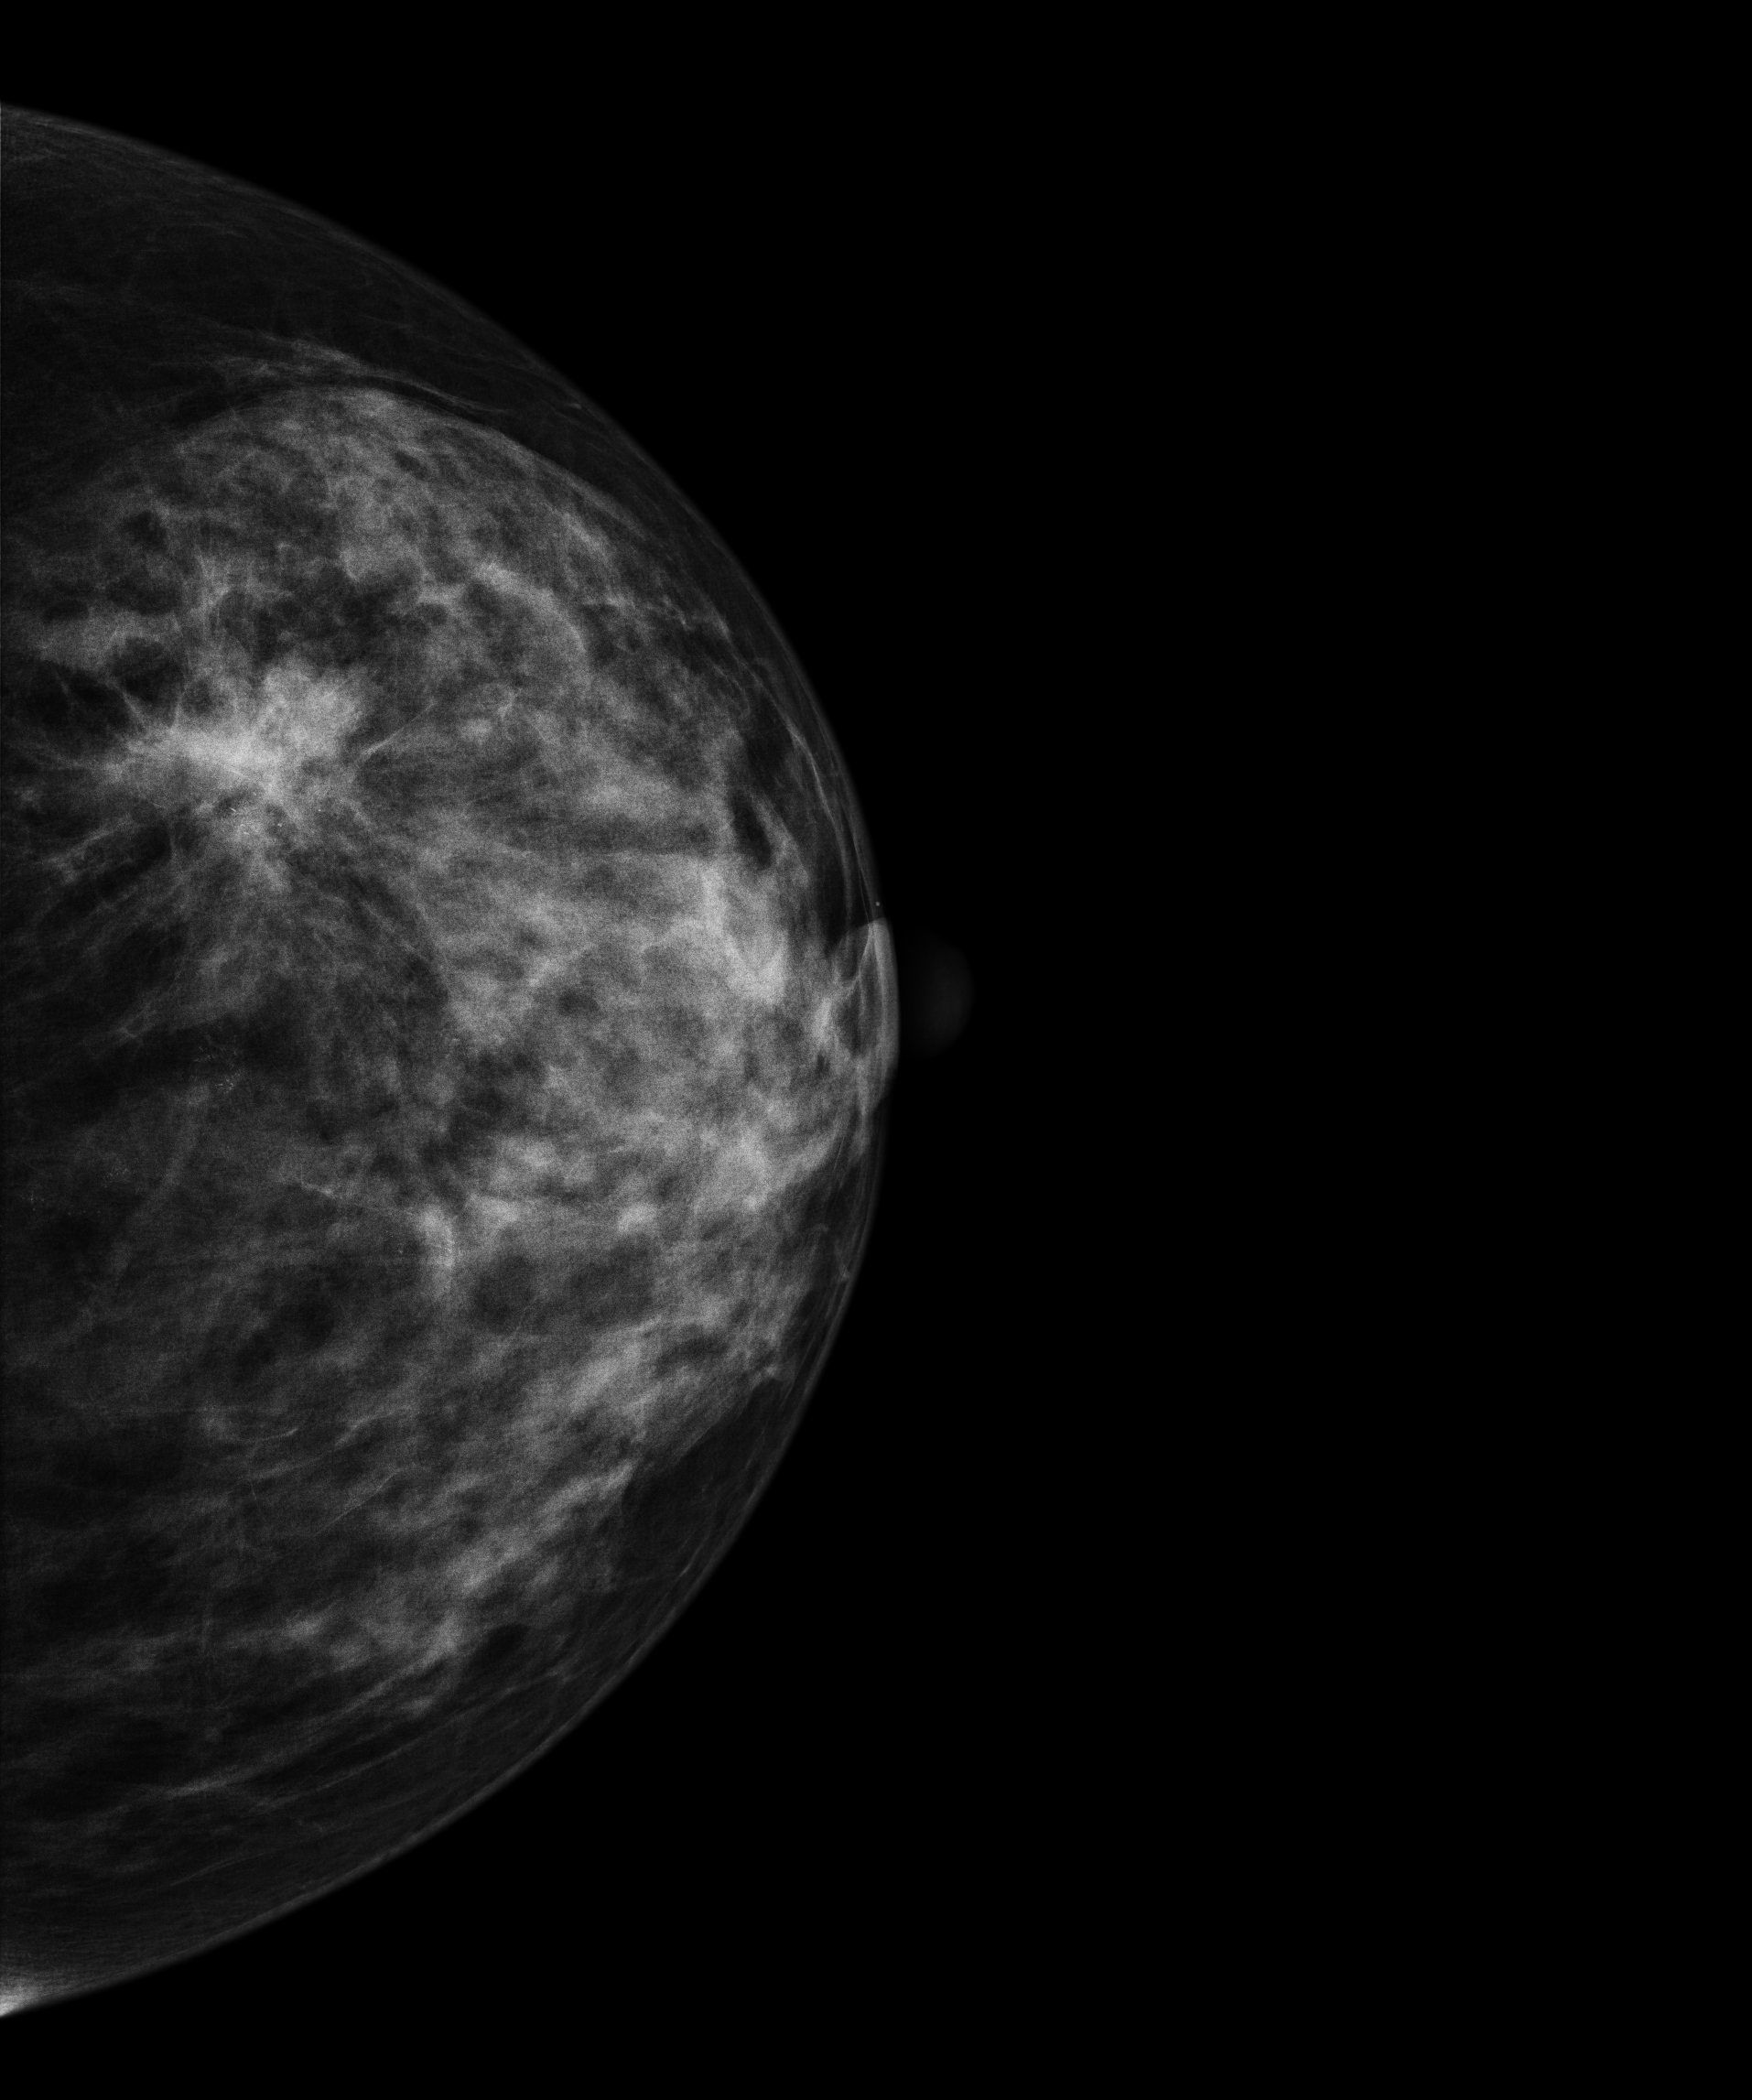
Left-breast mammogram, cranio-caudal. Patient age 45.
This breast has a mass and calcifications, biopsy-confirmed malignant.